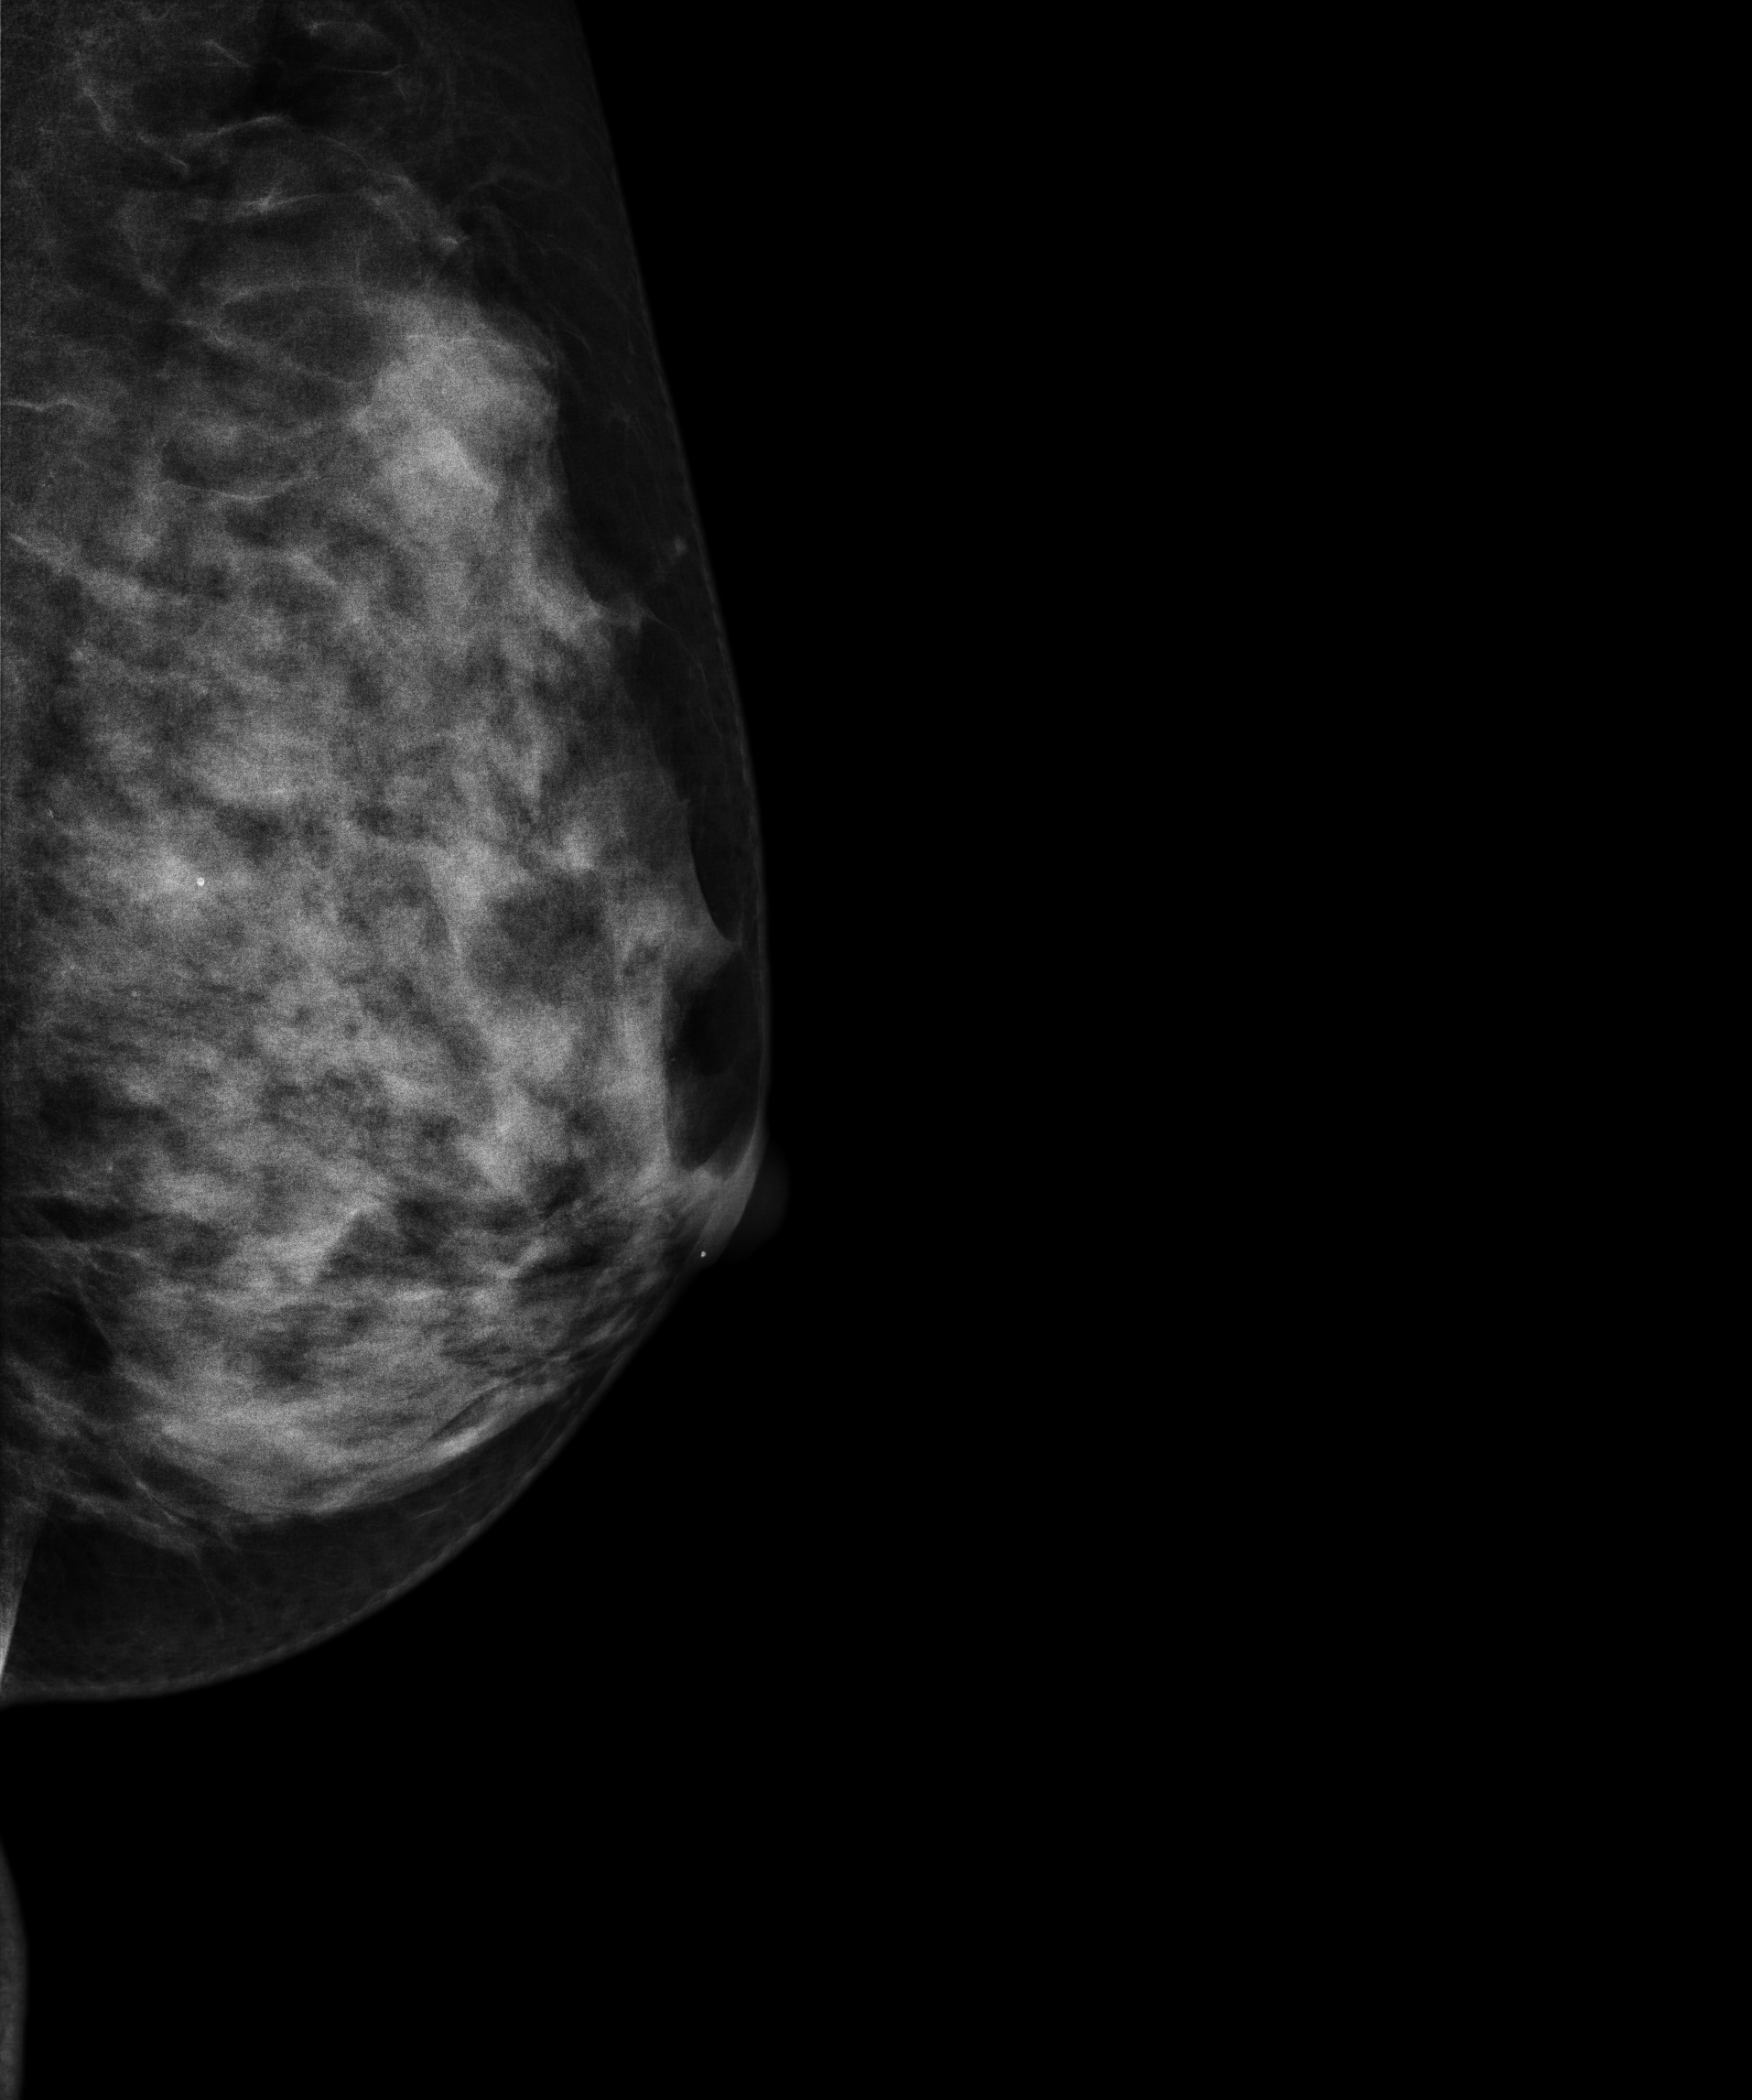
Left-breast mammogram, MLO. 42 y/o patient.
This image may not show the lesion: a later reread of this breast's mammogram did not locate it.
This breast has a mass, biopsy-proven benign.